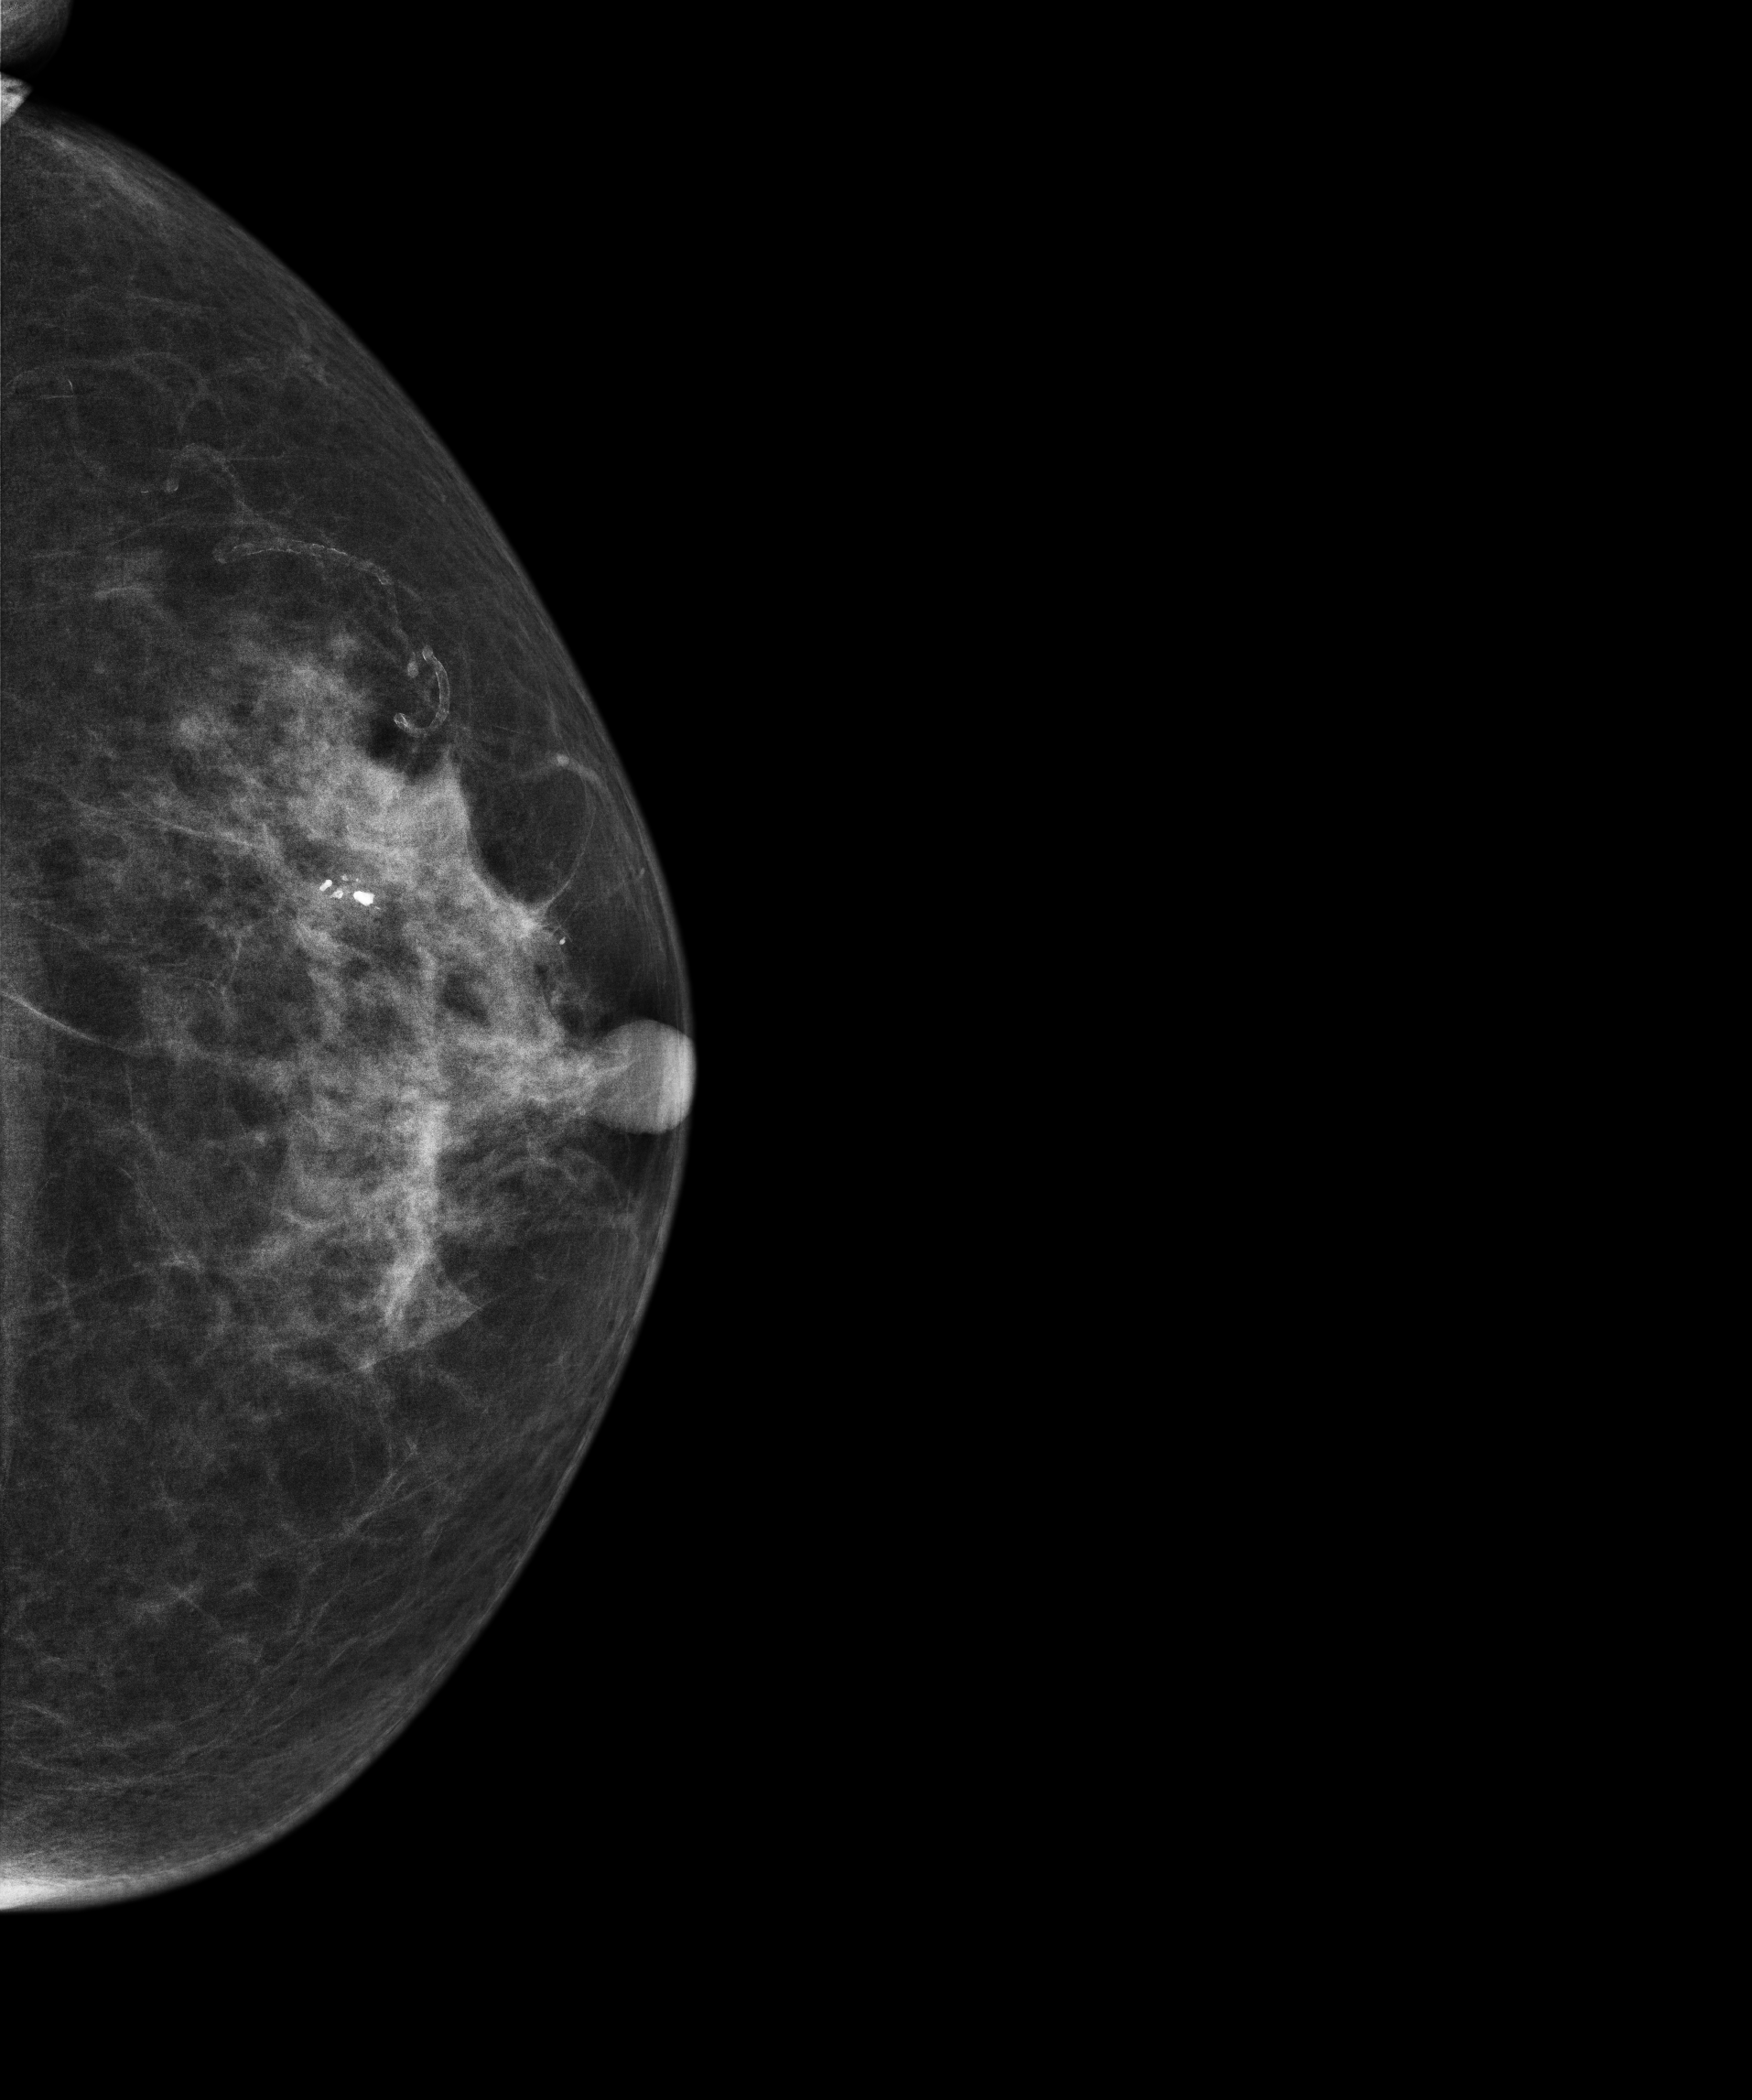
Mammogram, left breast, CC view. 58 y/o patient.
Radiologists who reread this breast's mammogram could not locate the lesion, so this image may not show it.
This breast has a mass, histologically confirmed benign.